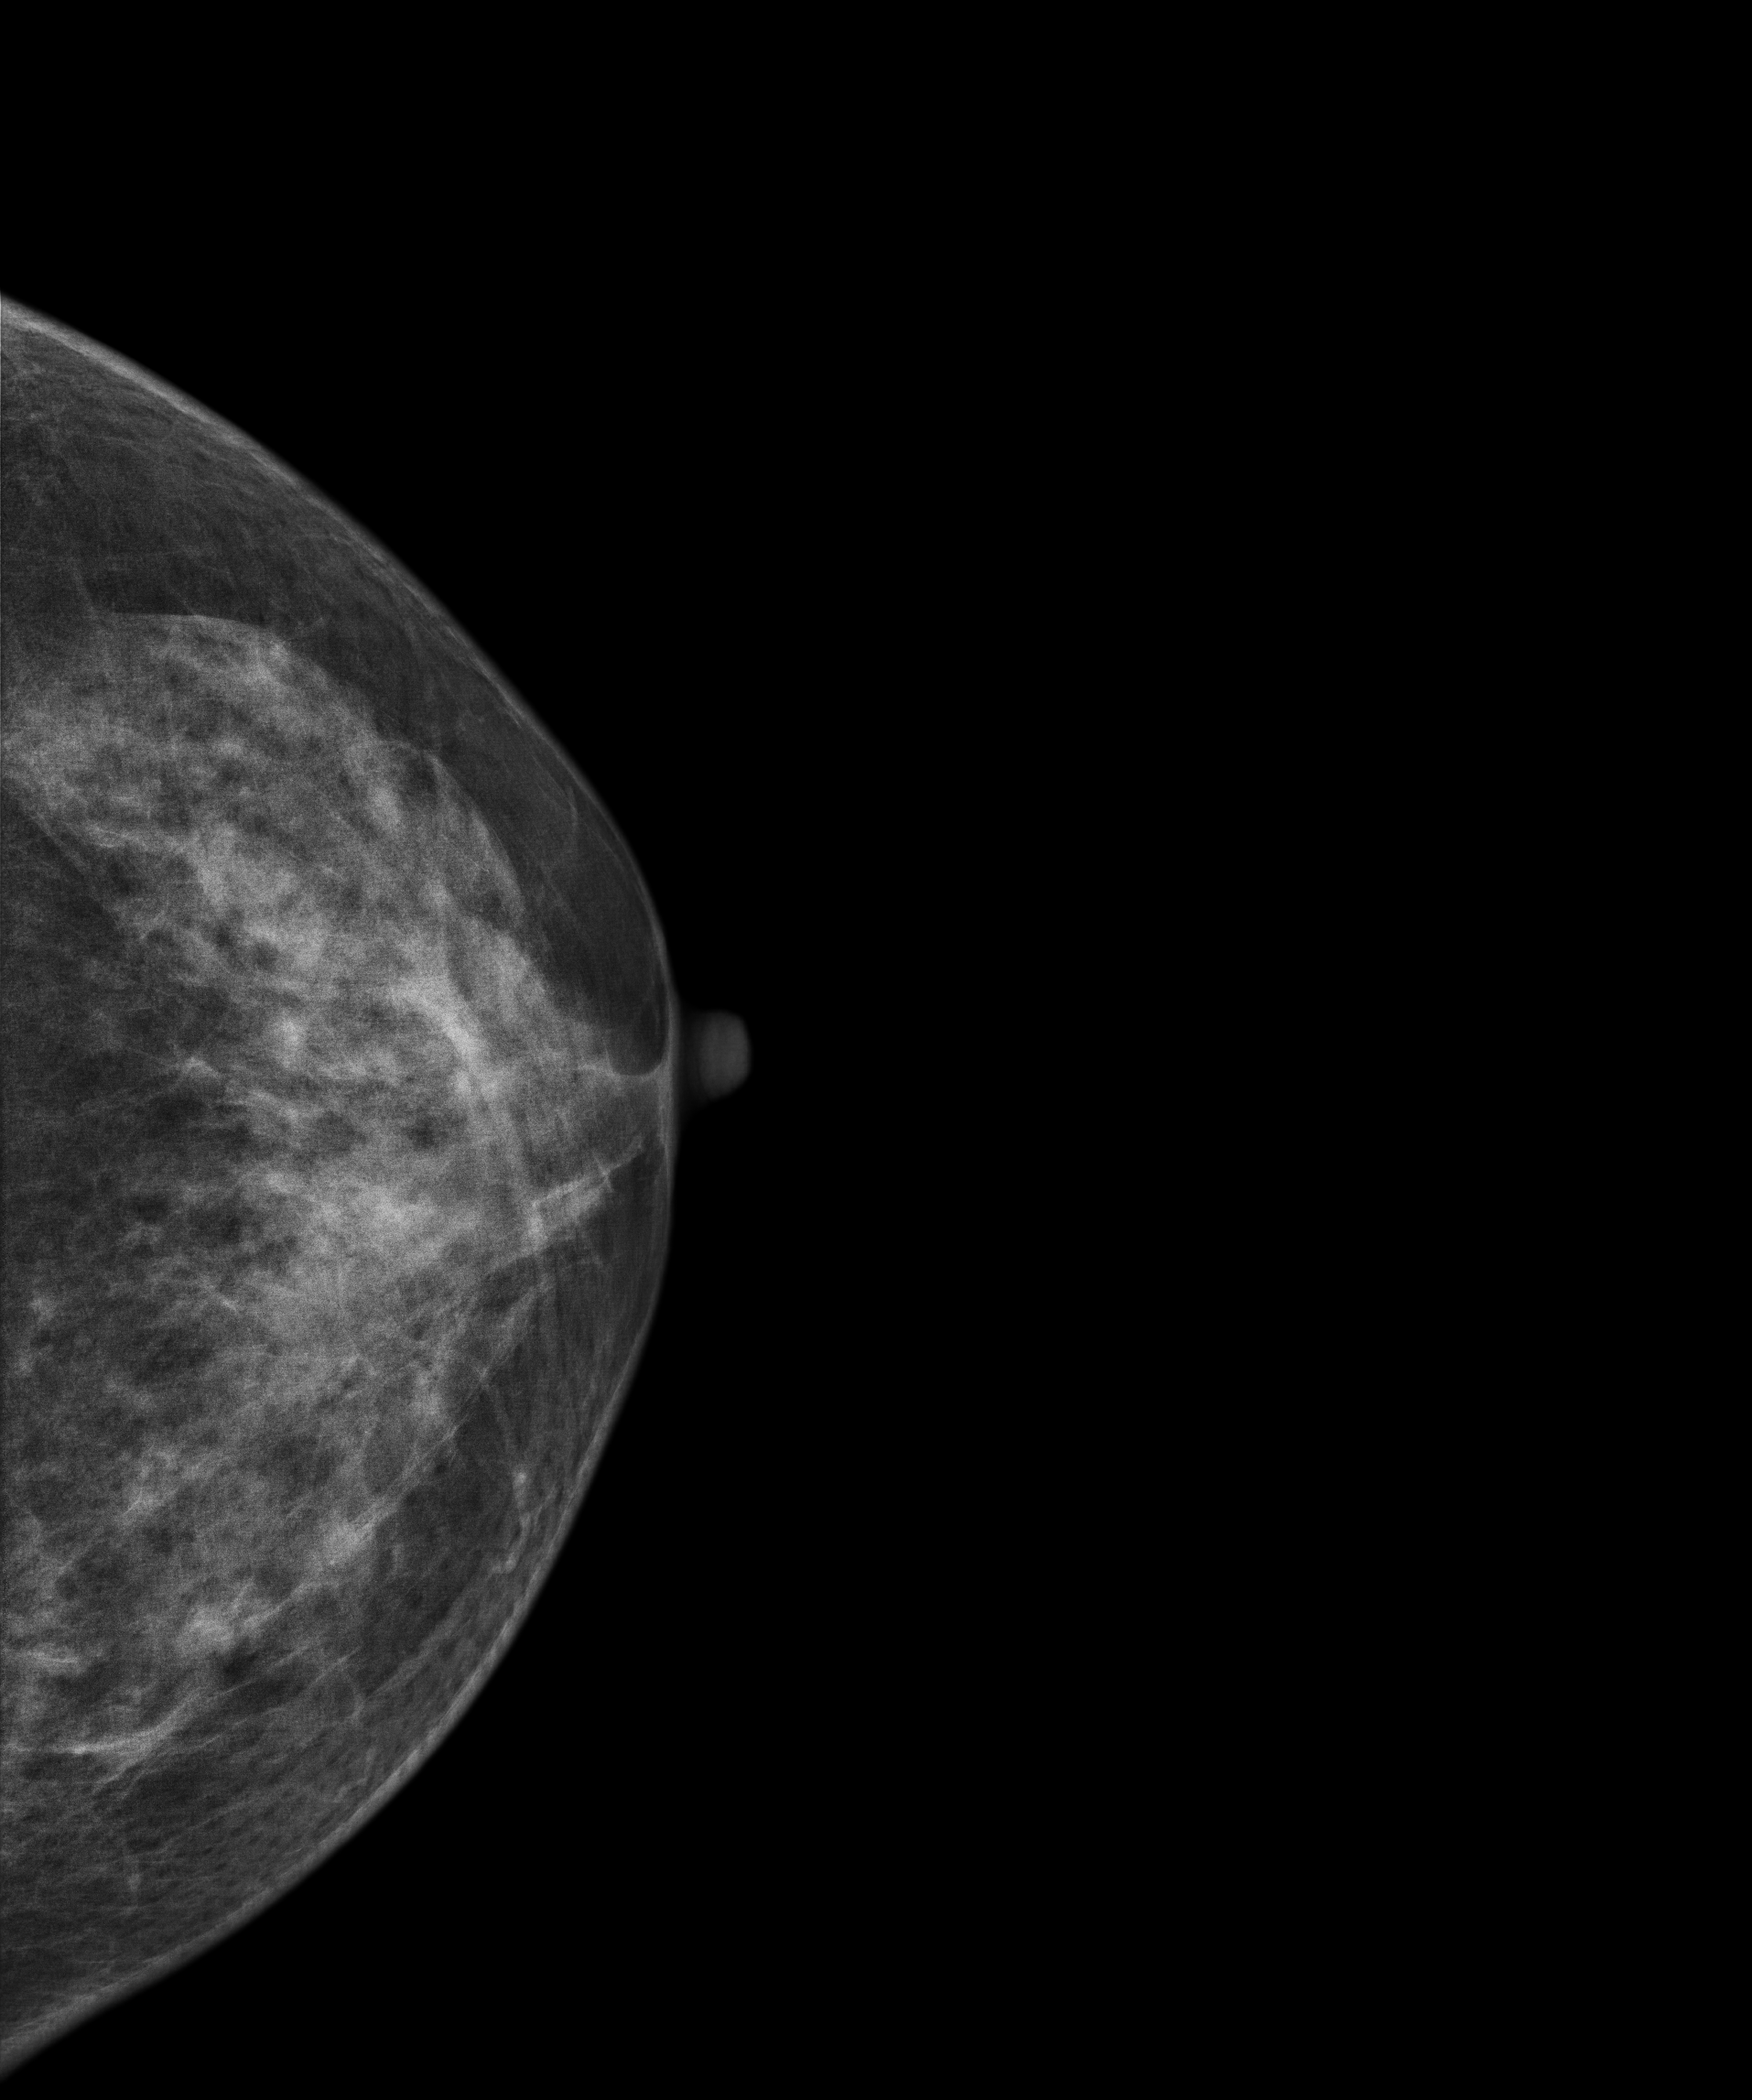
Cranio-caudal mammogram of the left breast. Patient age 34.
Contralateral breast — no documented abnormality on this side.